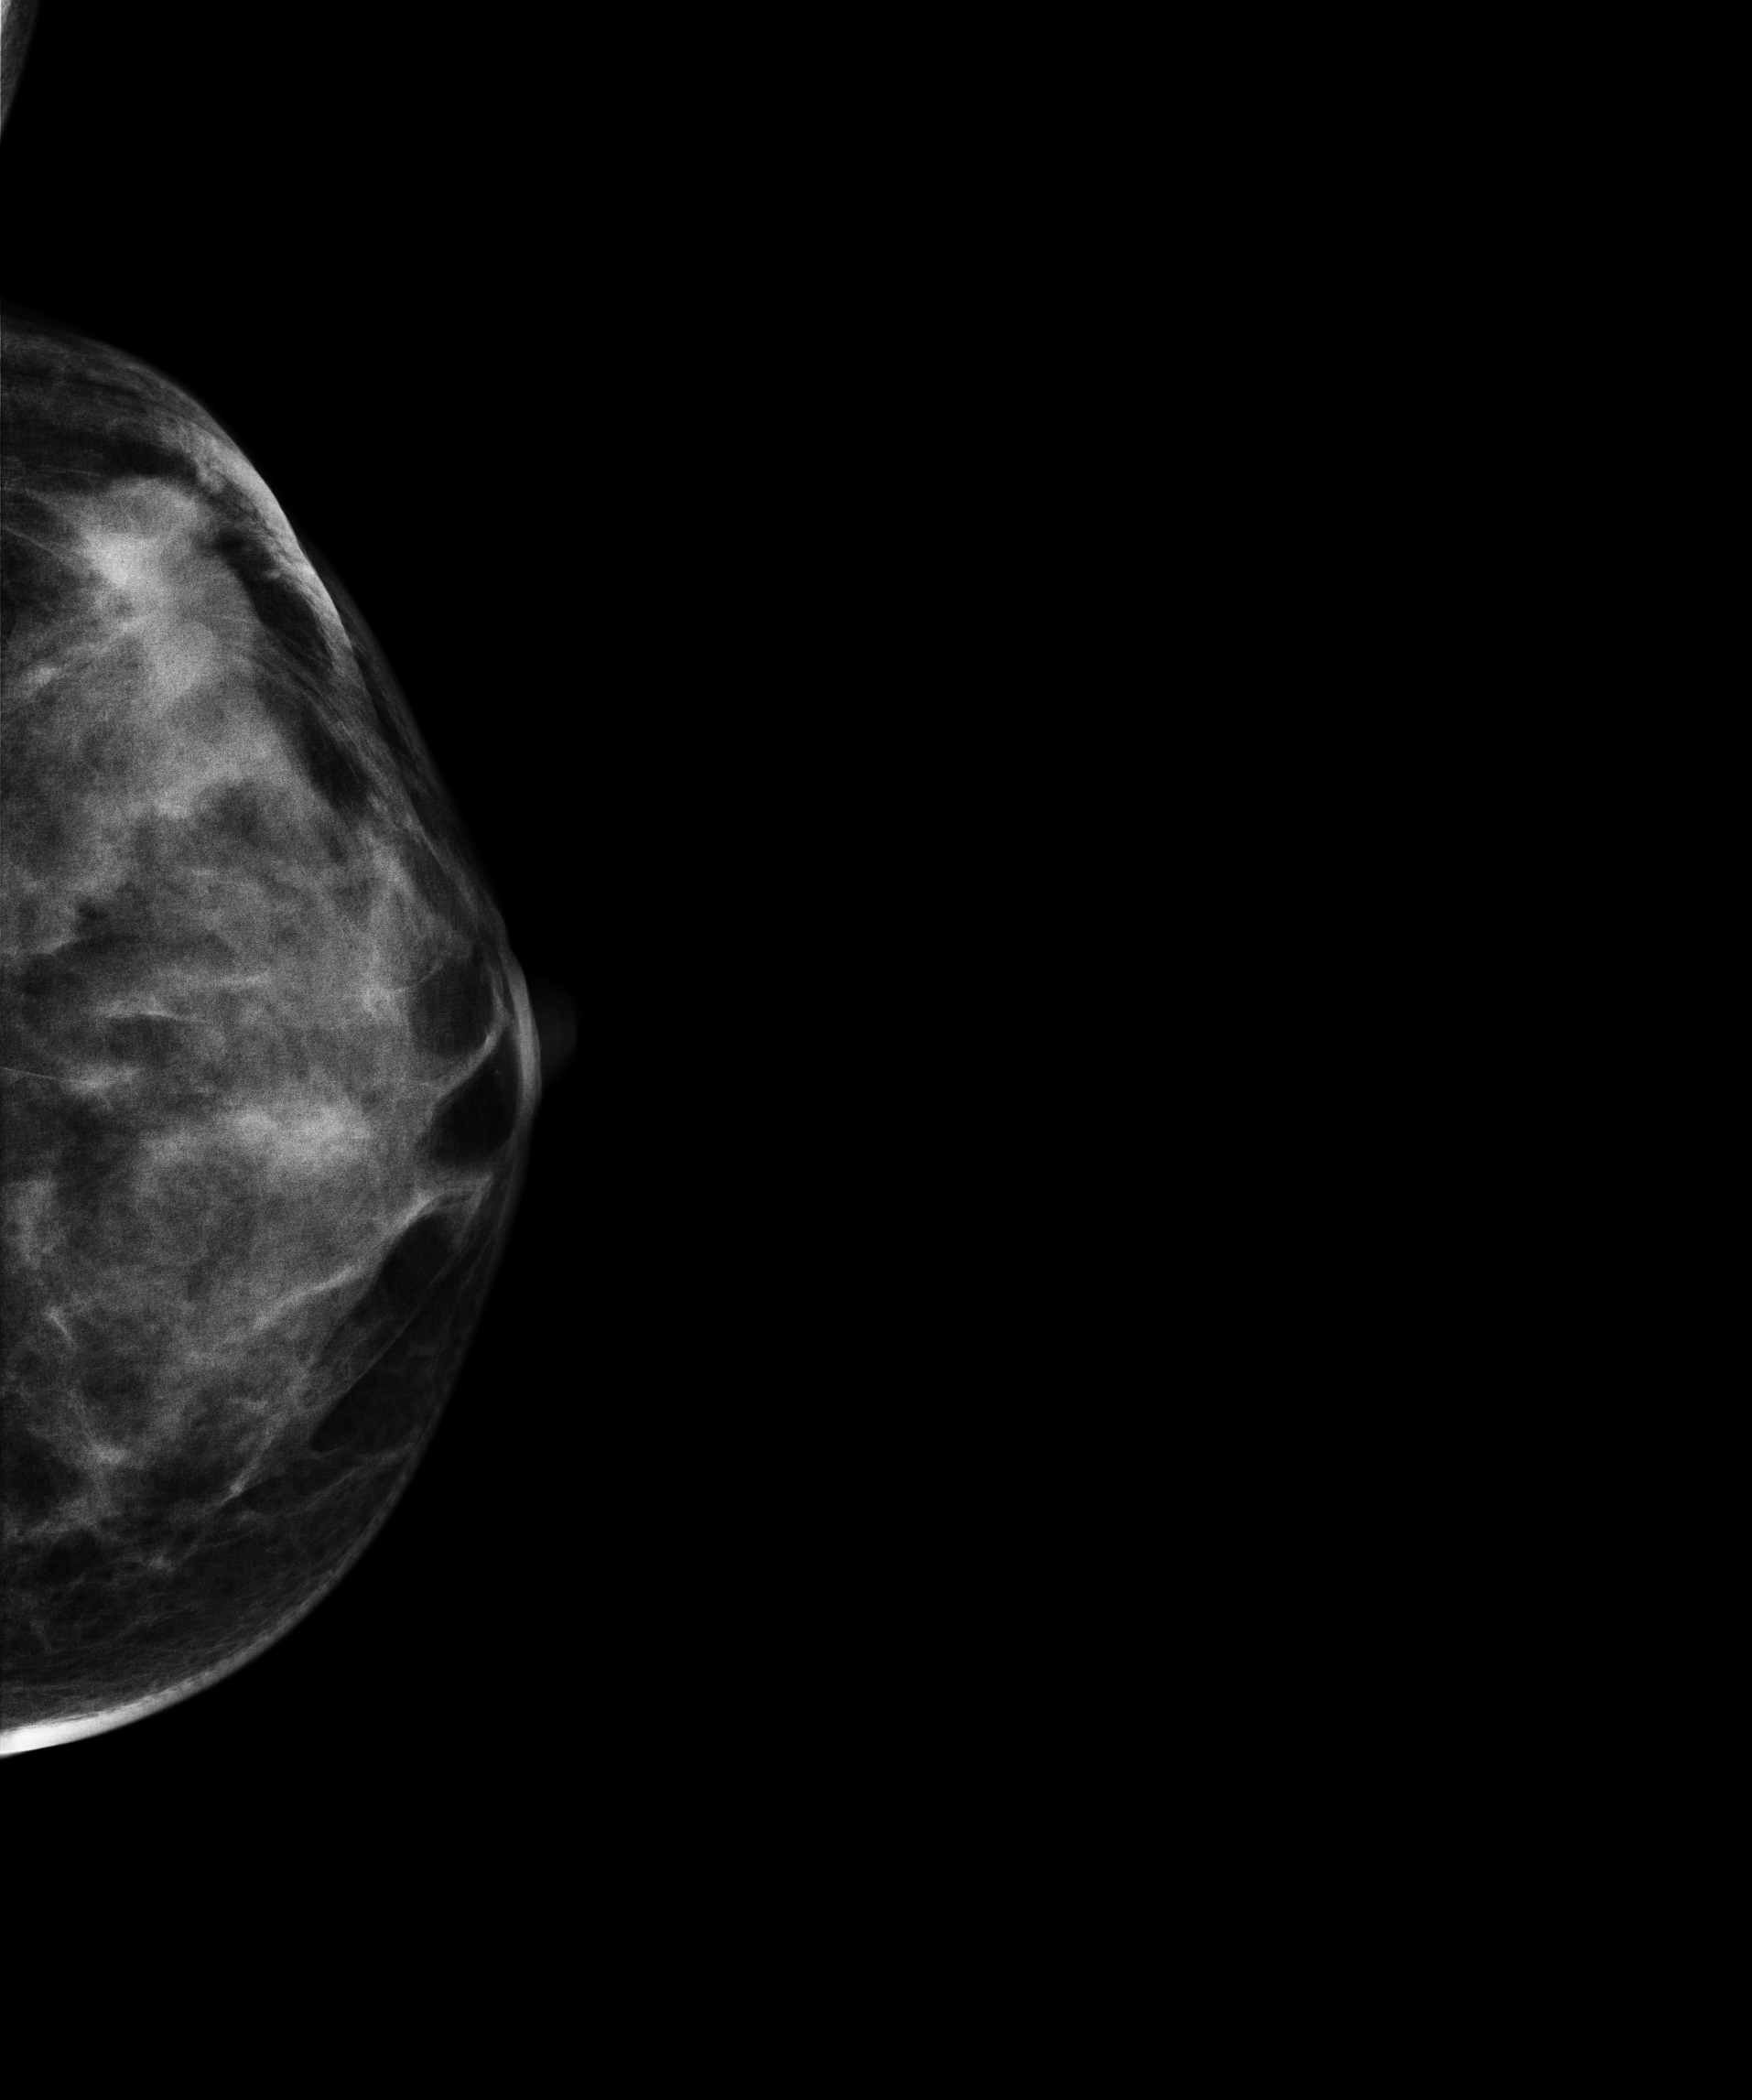
Digital mammography. Left breast, cranio-caudal projection. 28-year-old patient.
This breast has a mass, pathology-confirmed malignant.